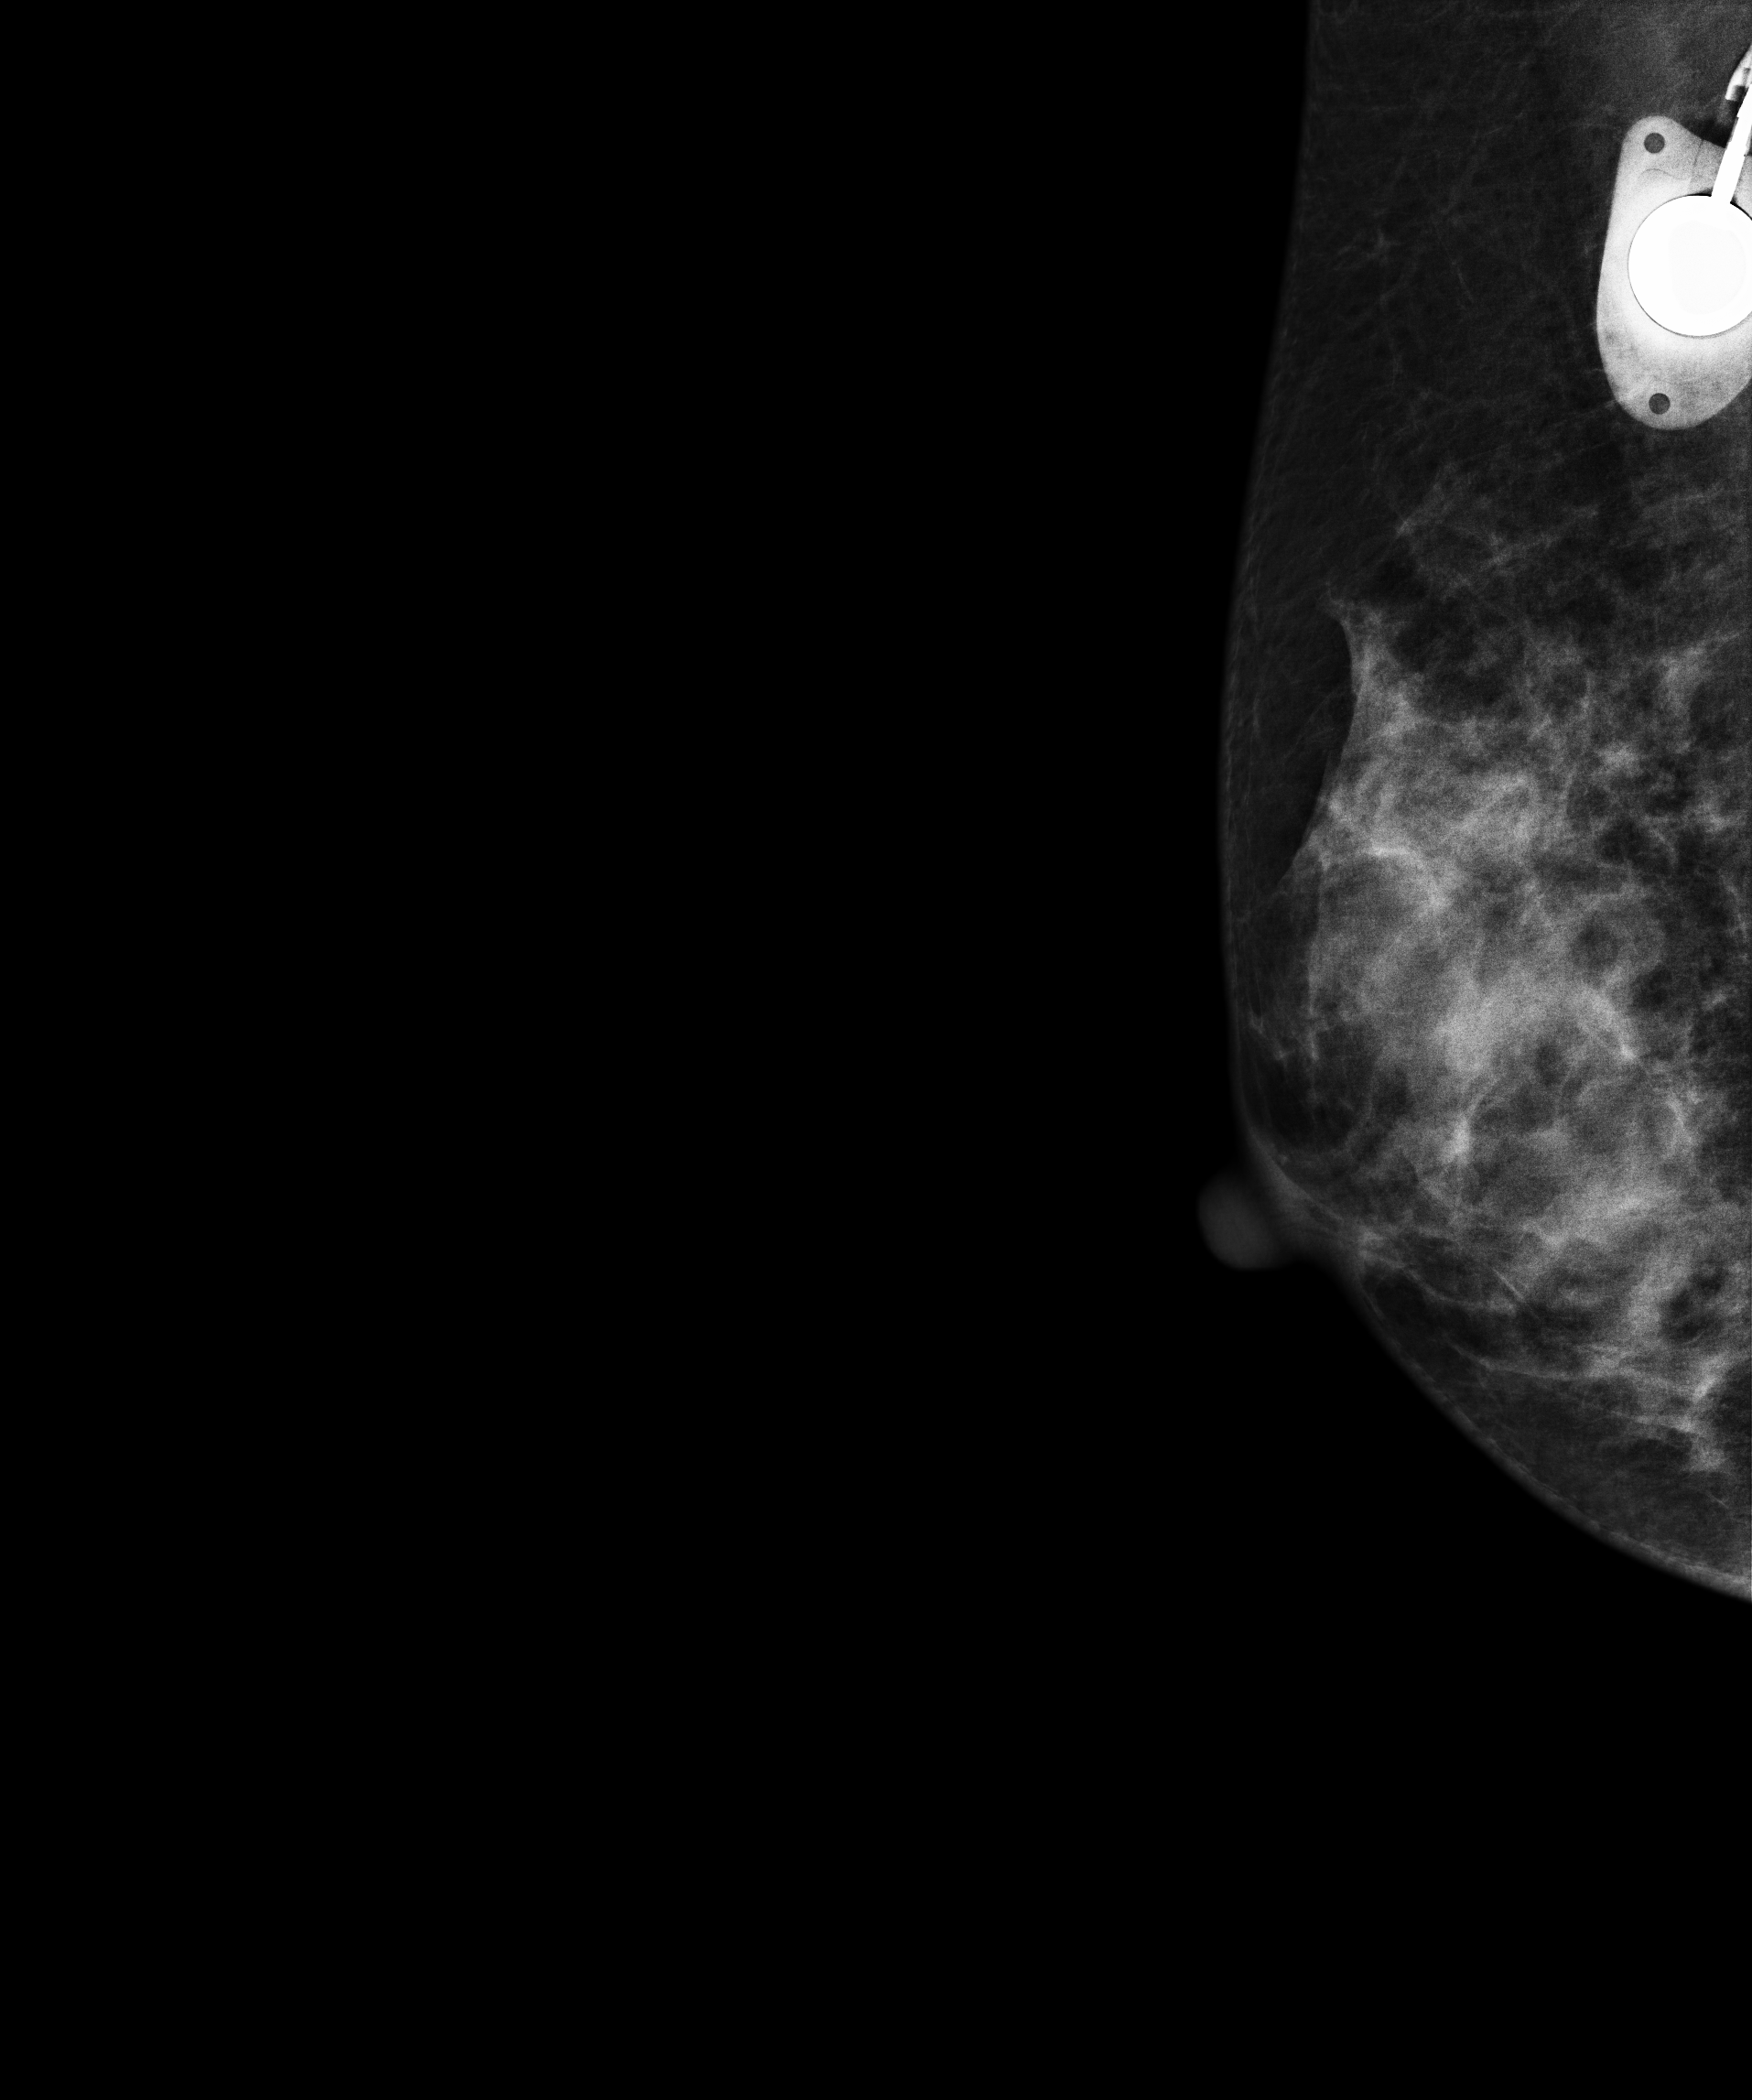
Mammogram, right breast, medio-lateral oblique view. Patient age 30.
Contralateral breast — no documented abnormality on this side.